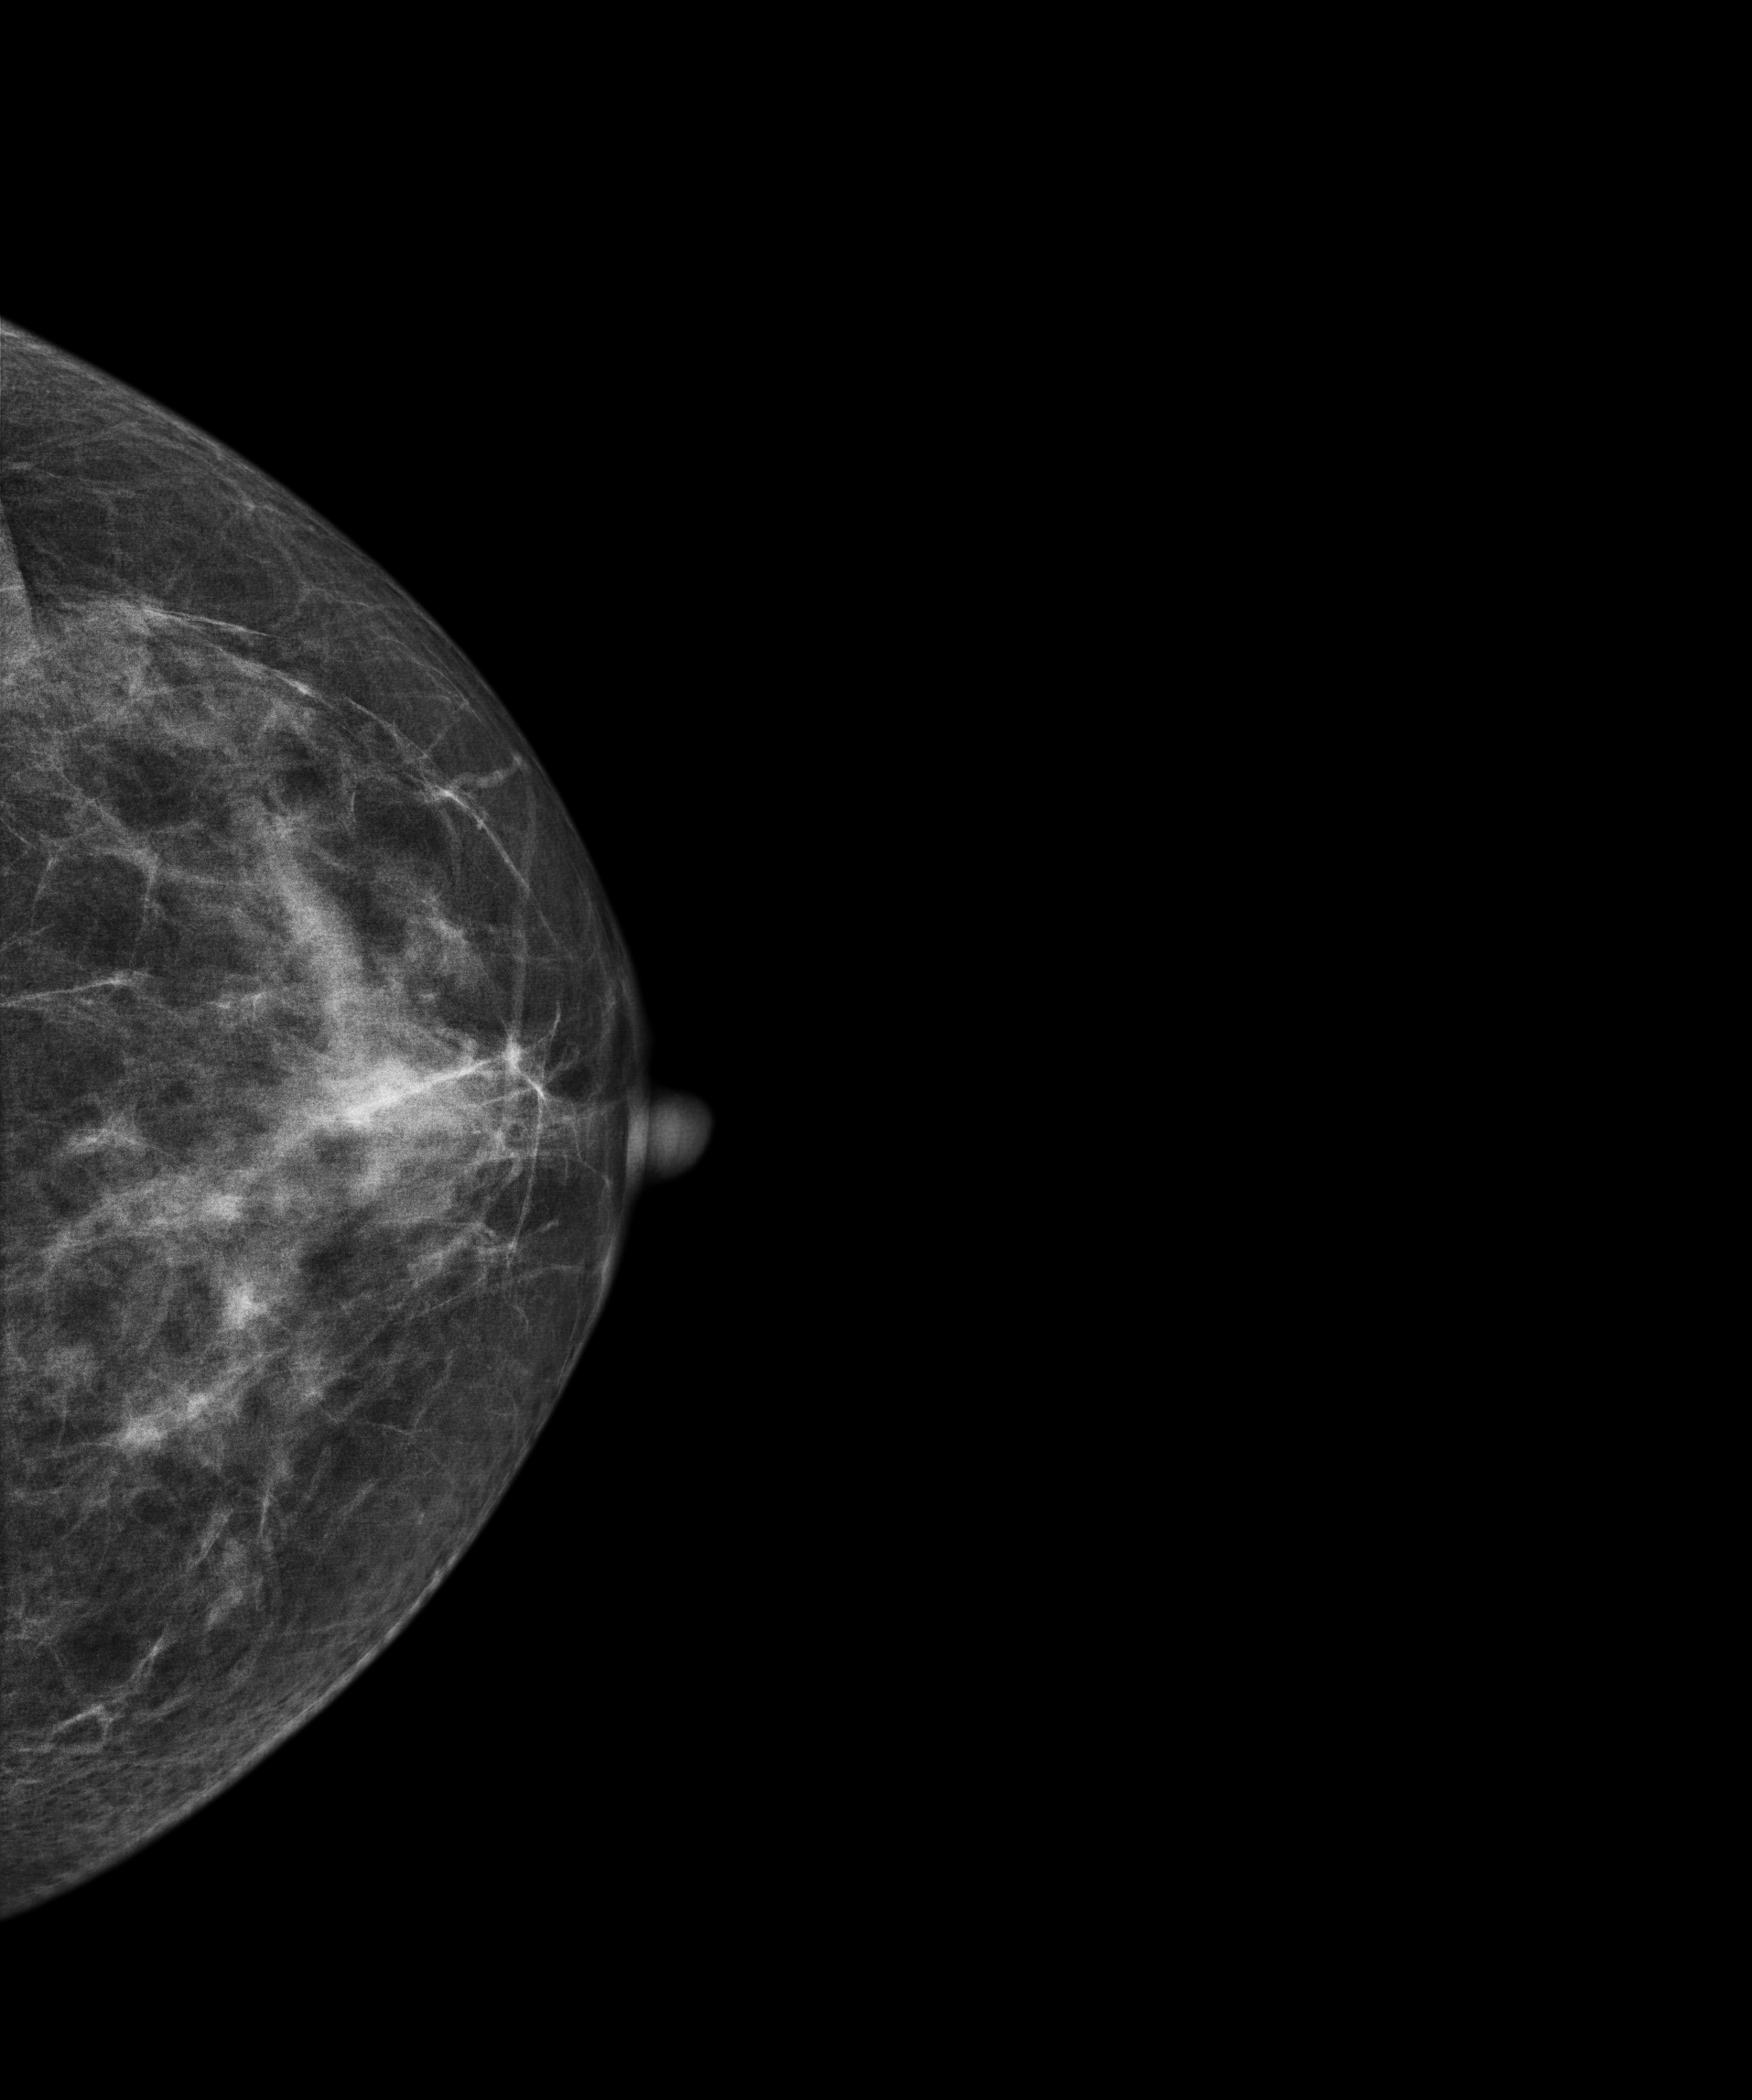
Mammogram — left CC. 61-year-old patient.
Contralateral breast — no documented abnormality on this side.